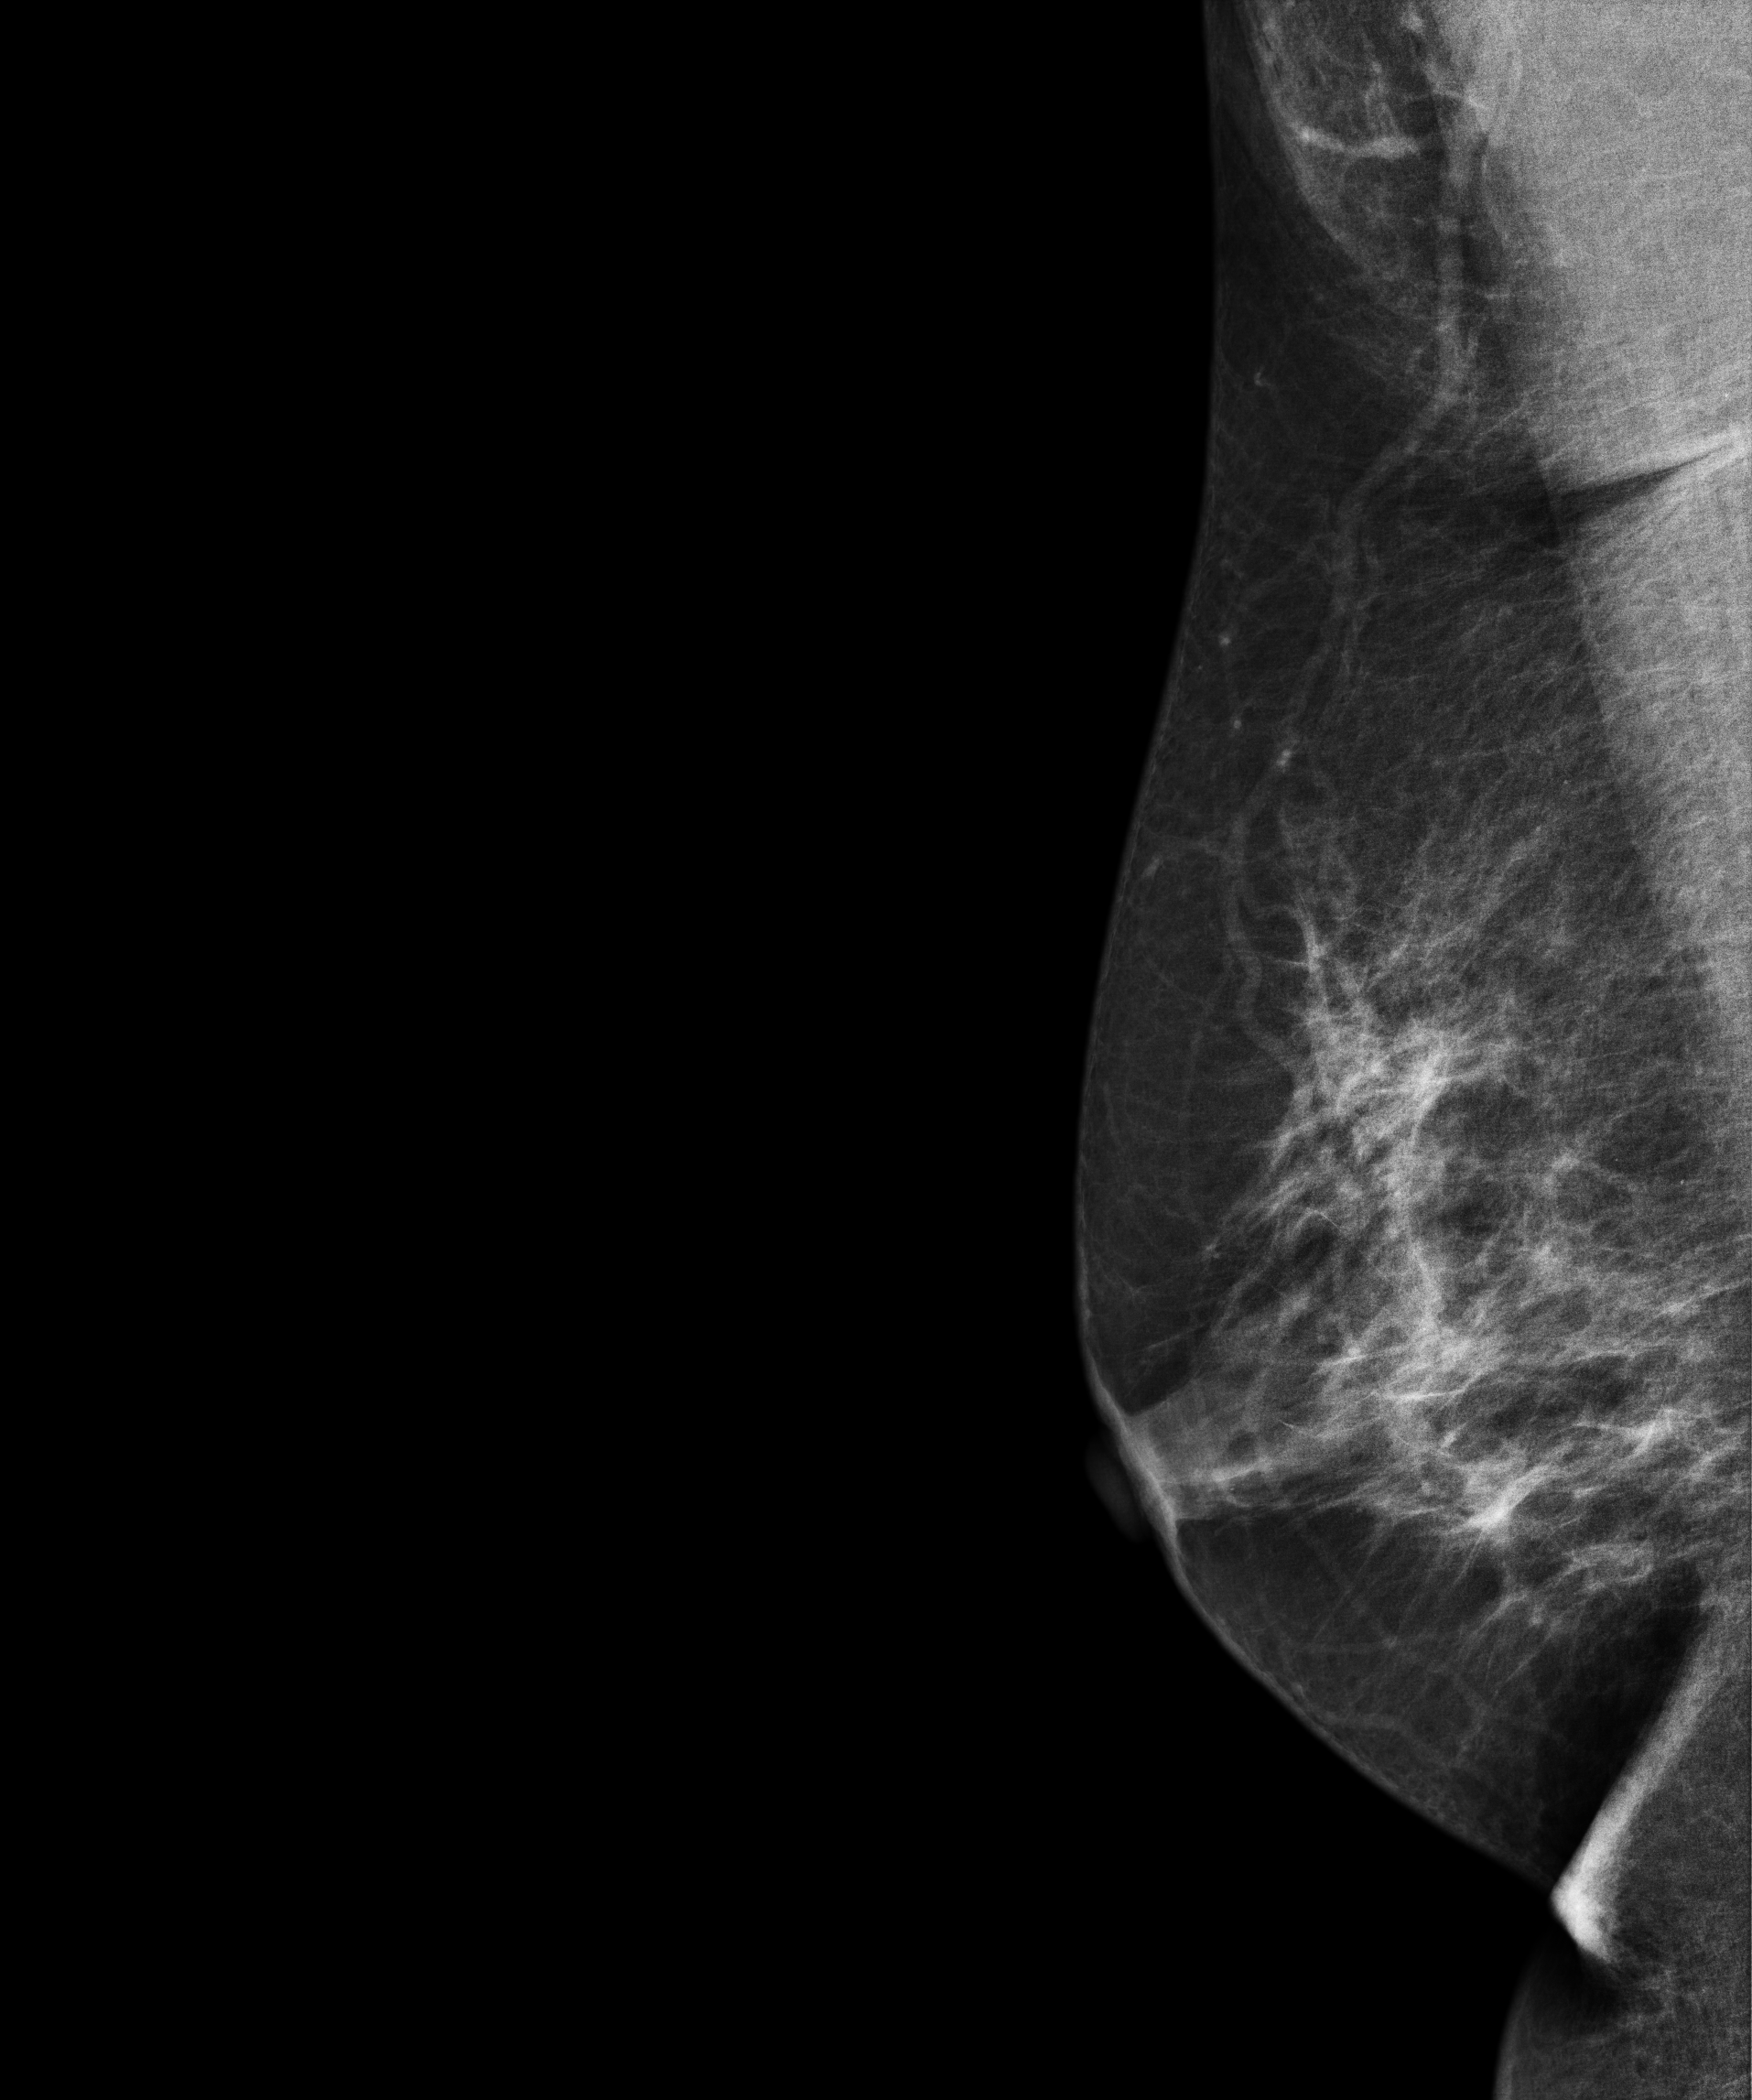
Digital mammography. Right breast, MLO projection. 65 y/o patient.
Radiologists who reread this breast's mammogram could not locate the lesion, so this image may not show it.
This breast has a mass, biopsy-confirmed benign.